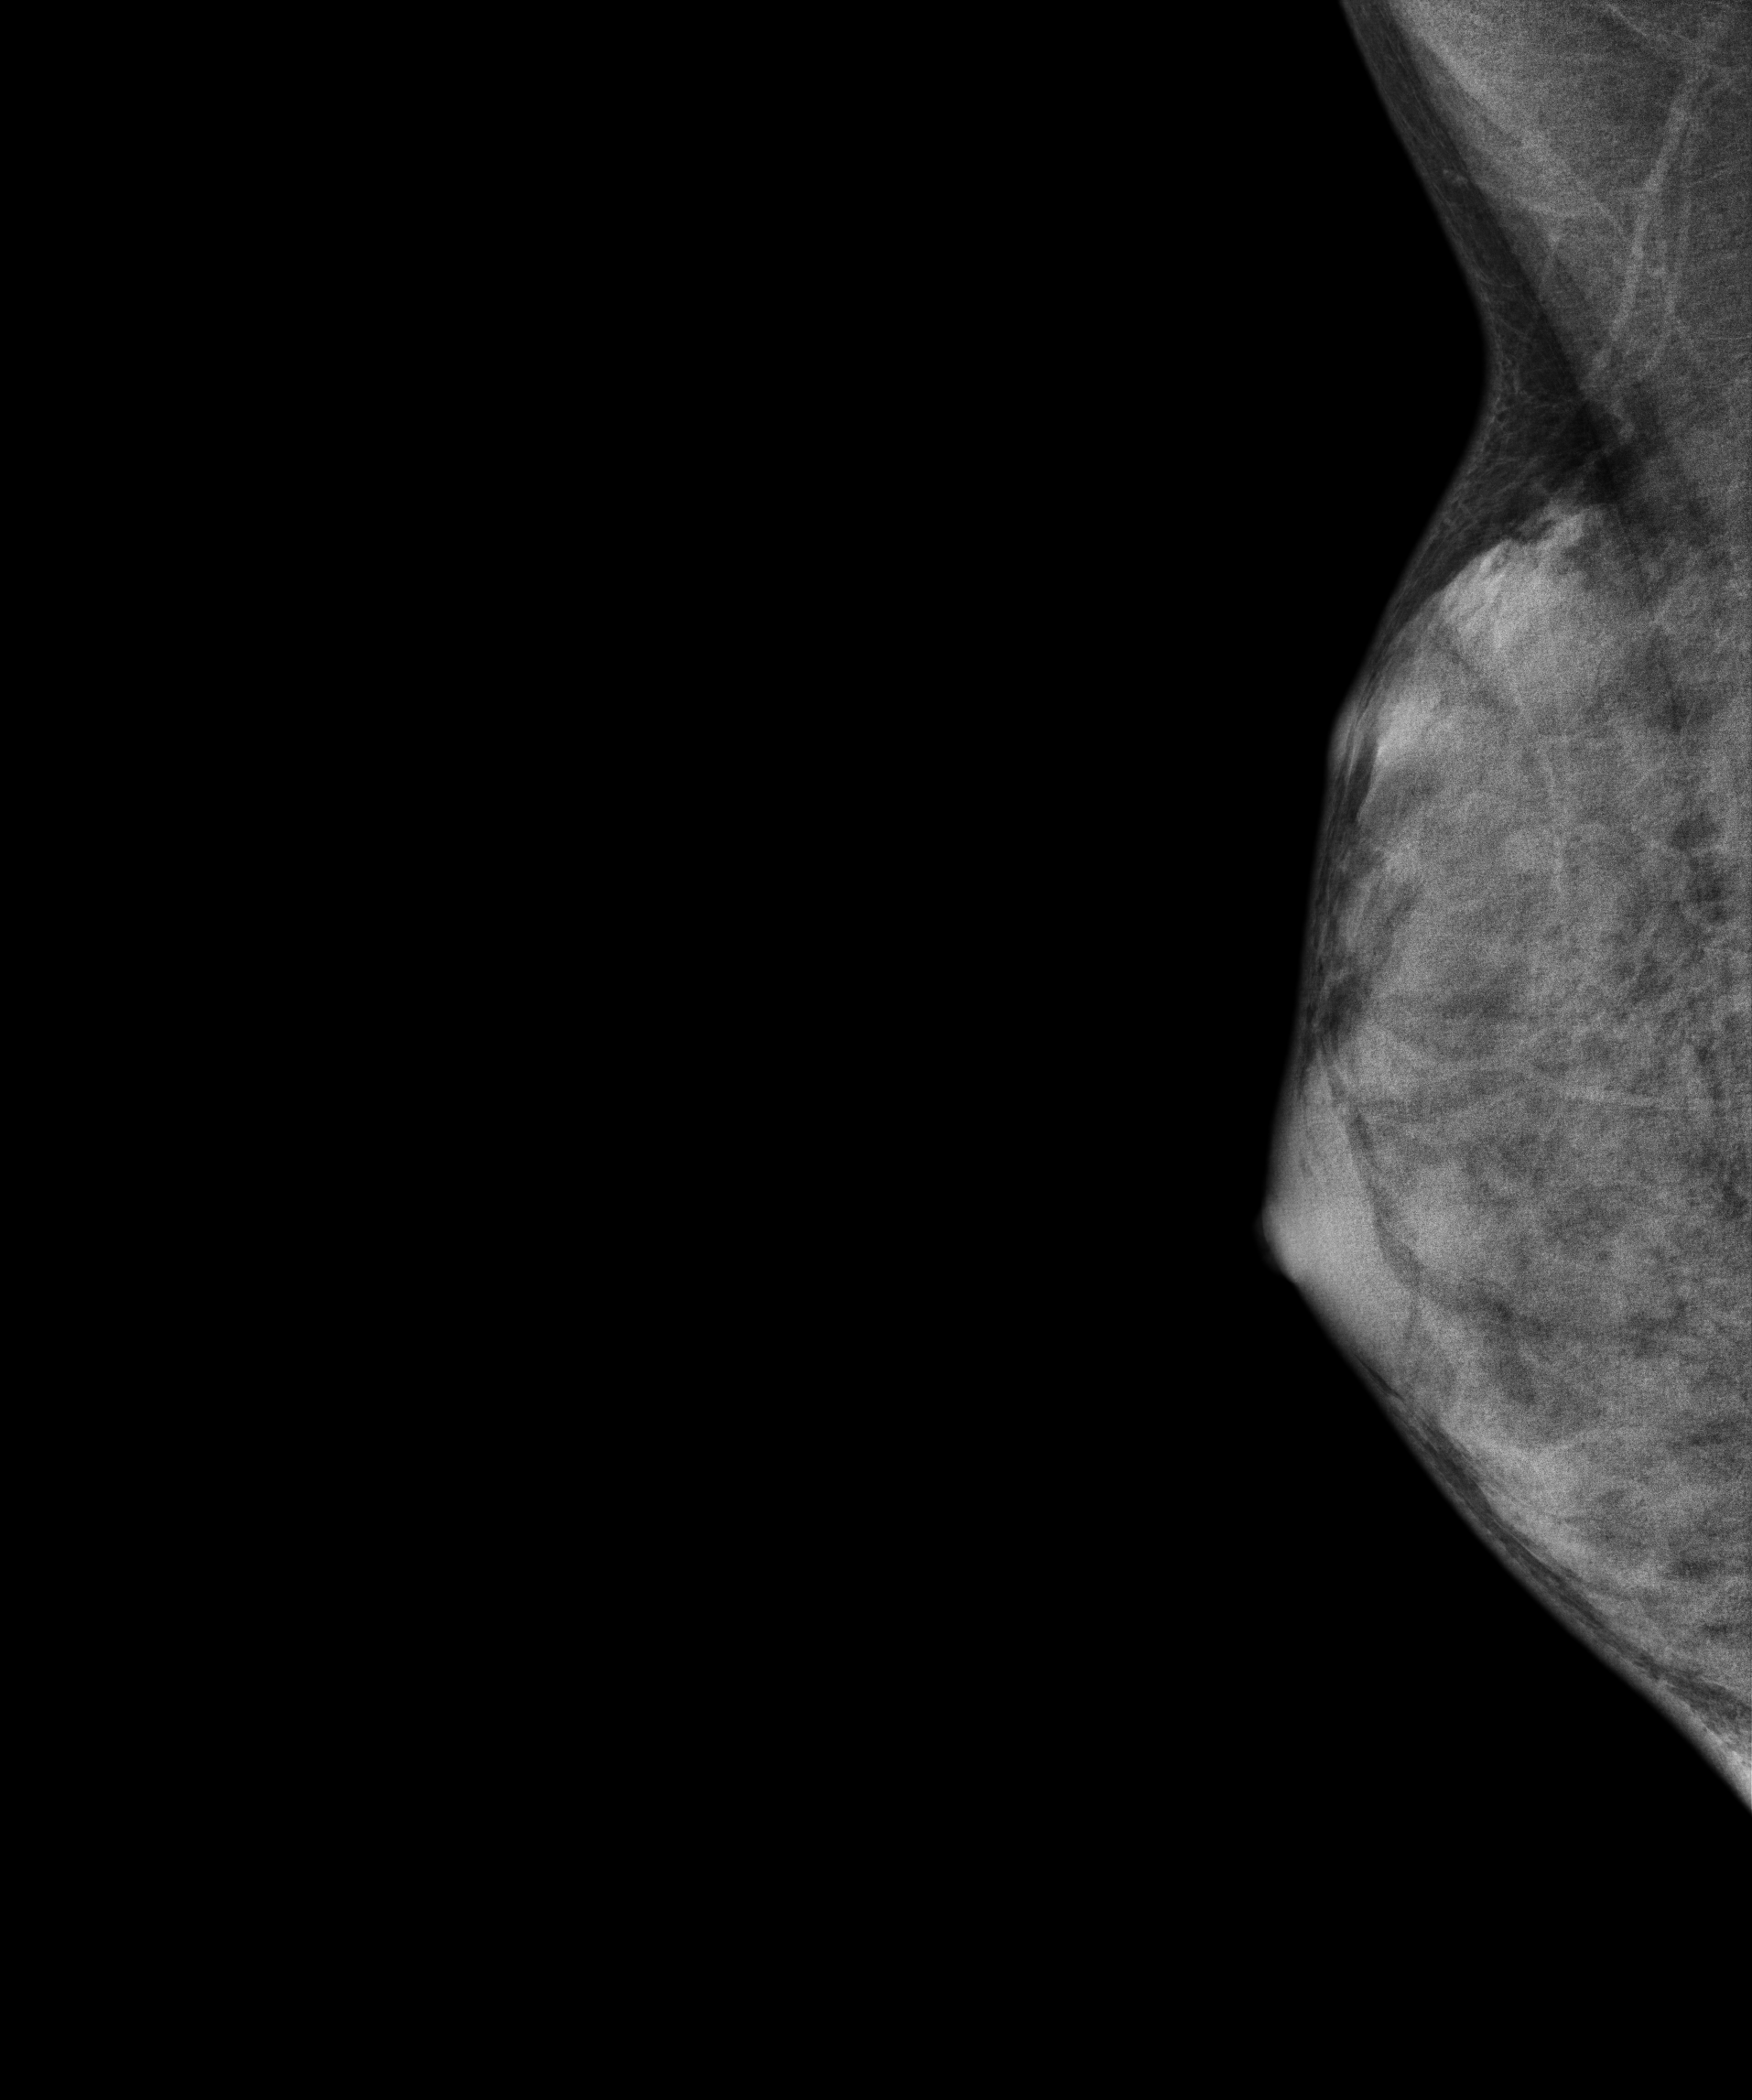
Mammogram, right breast, medio-lateral oblique view. 19 y/o patient.
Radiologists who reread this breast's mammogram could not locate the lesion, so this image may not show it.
This breast has a mass, biopsy-confirmed benign.